Digital mammography. Left breast, medio-lateral oblique projection. 31 y/o patient.
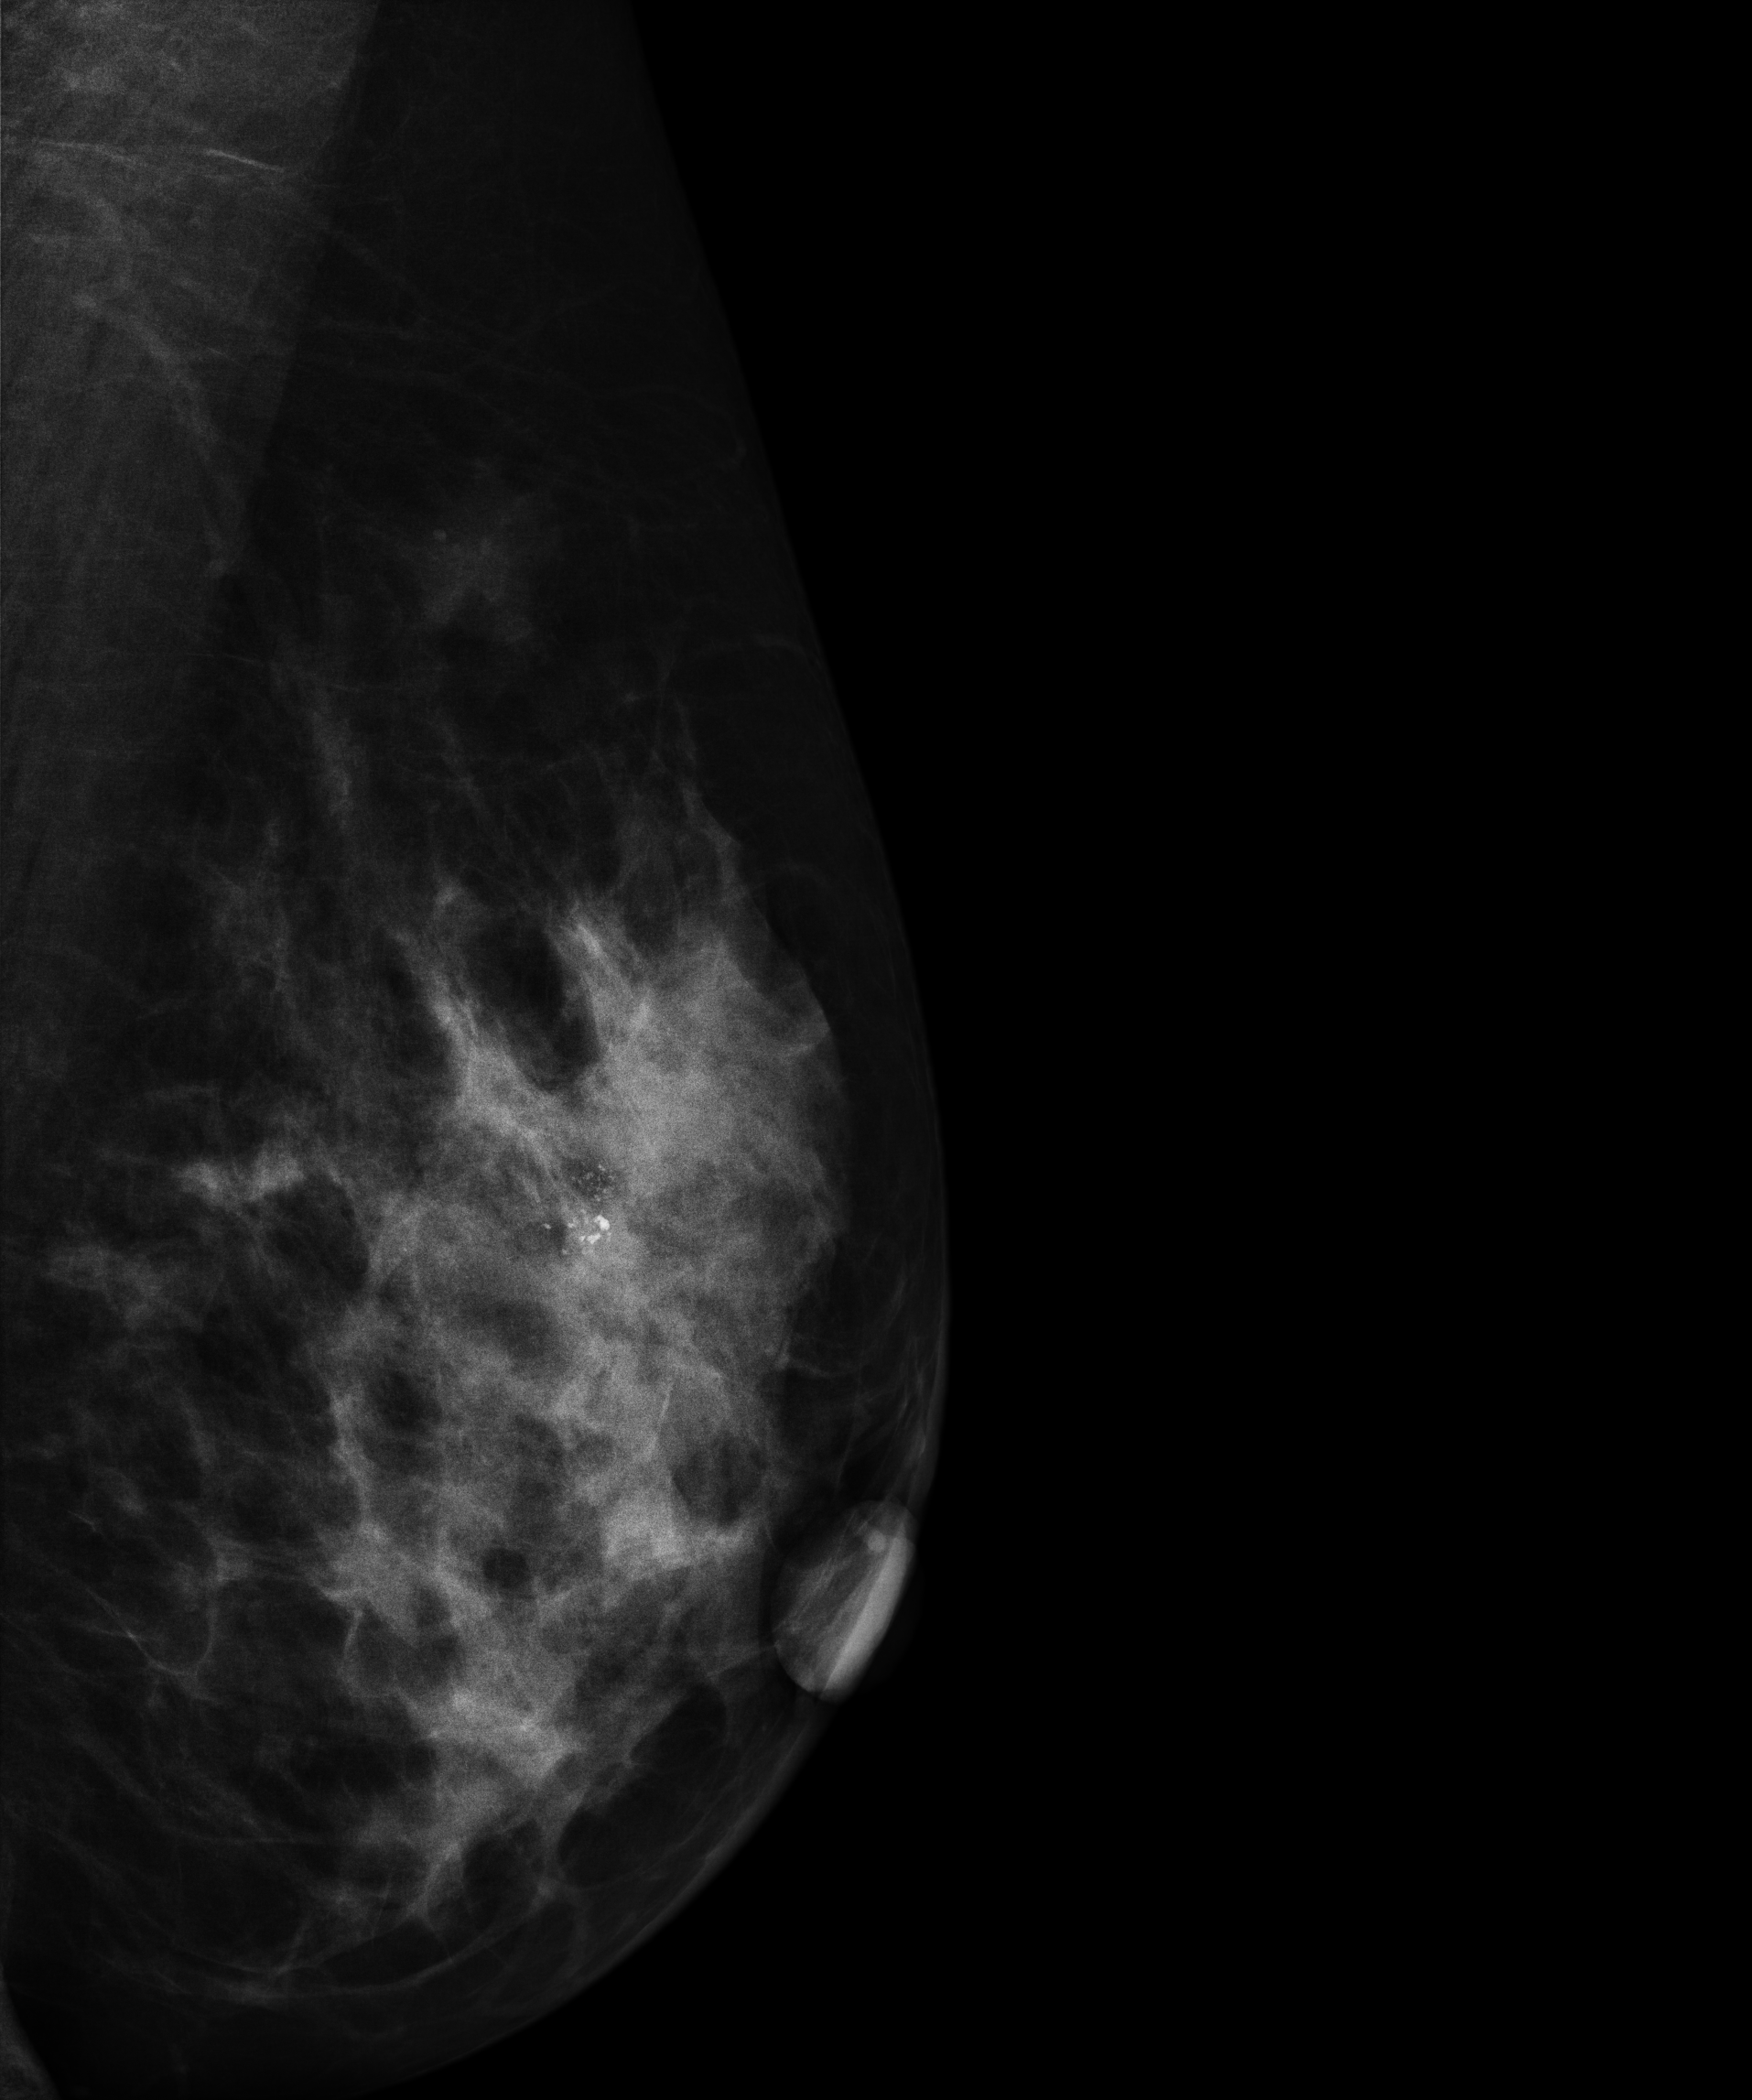
This breast has calcifications, biopsy-proven malignant.